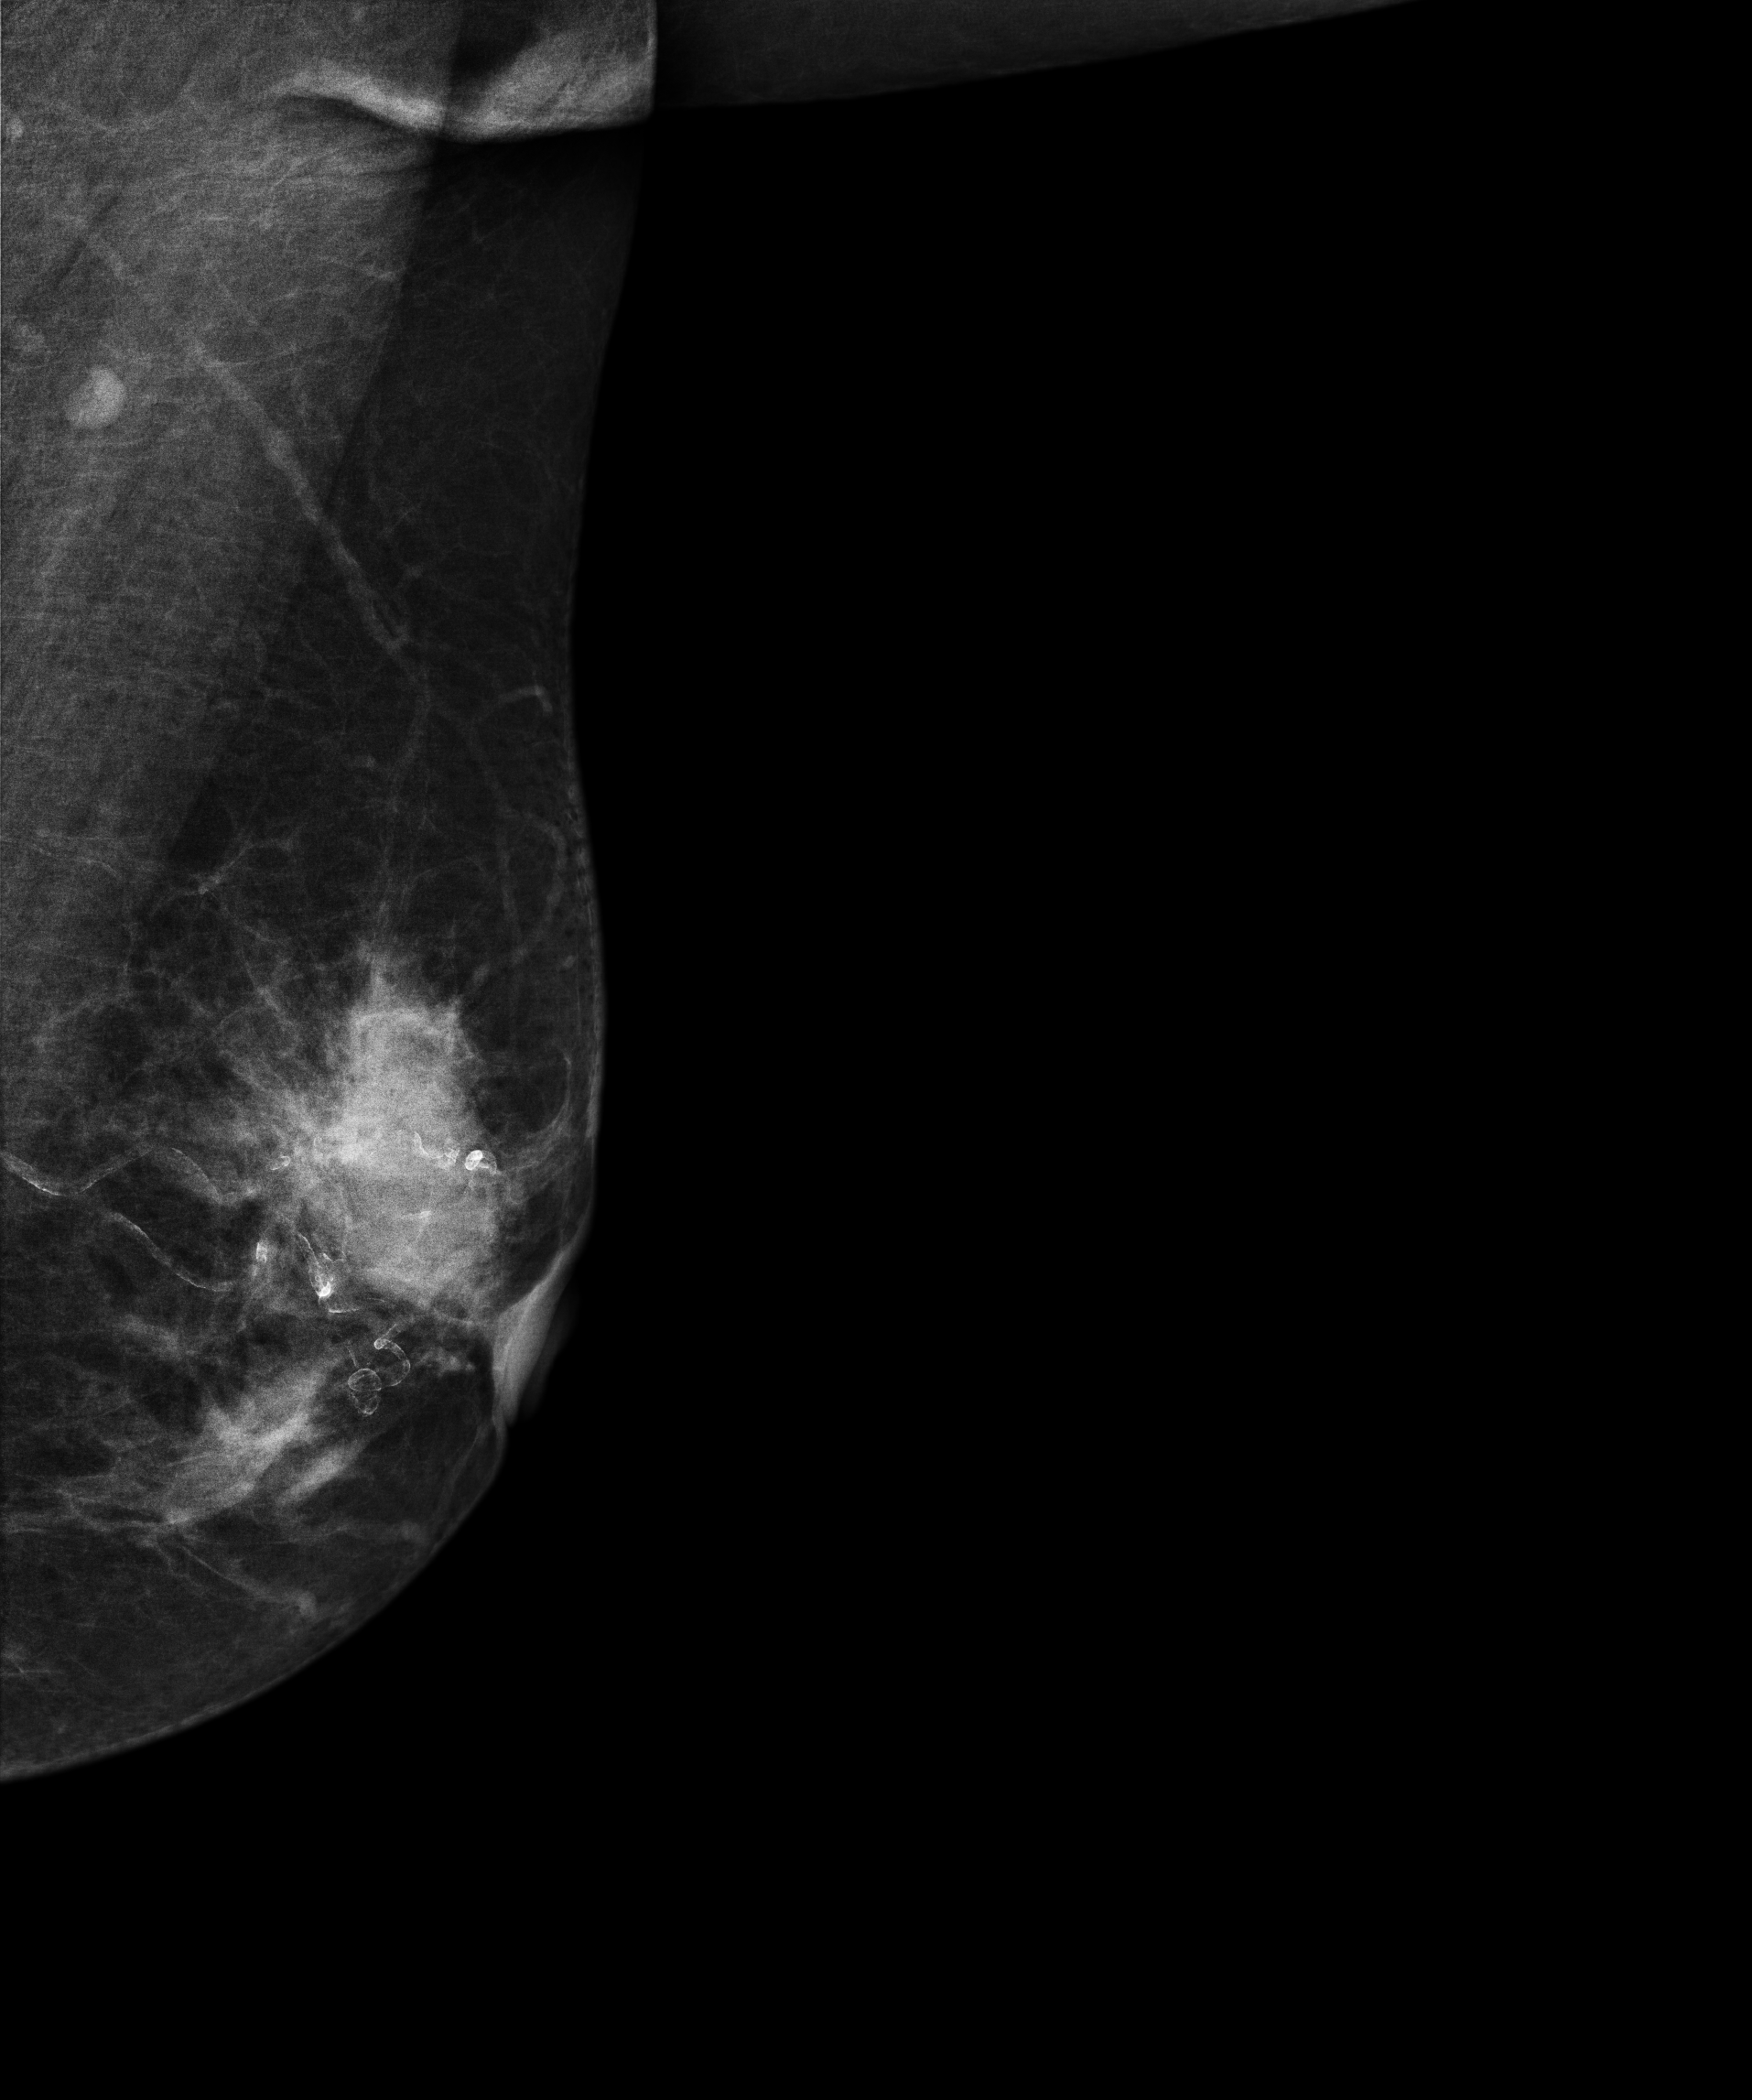
MLO mammogram of the left breast. 82 y/o patient.
This breast has a mass, pathology-confirmed malignant.